Mammogram, left breast, medio-lateral oblique view. Patient age 51.
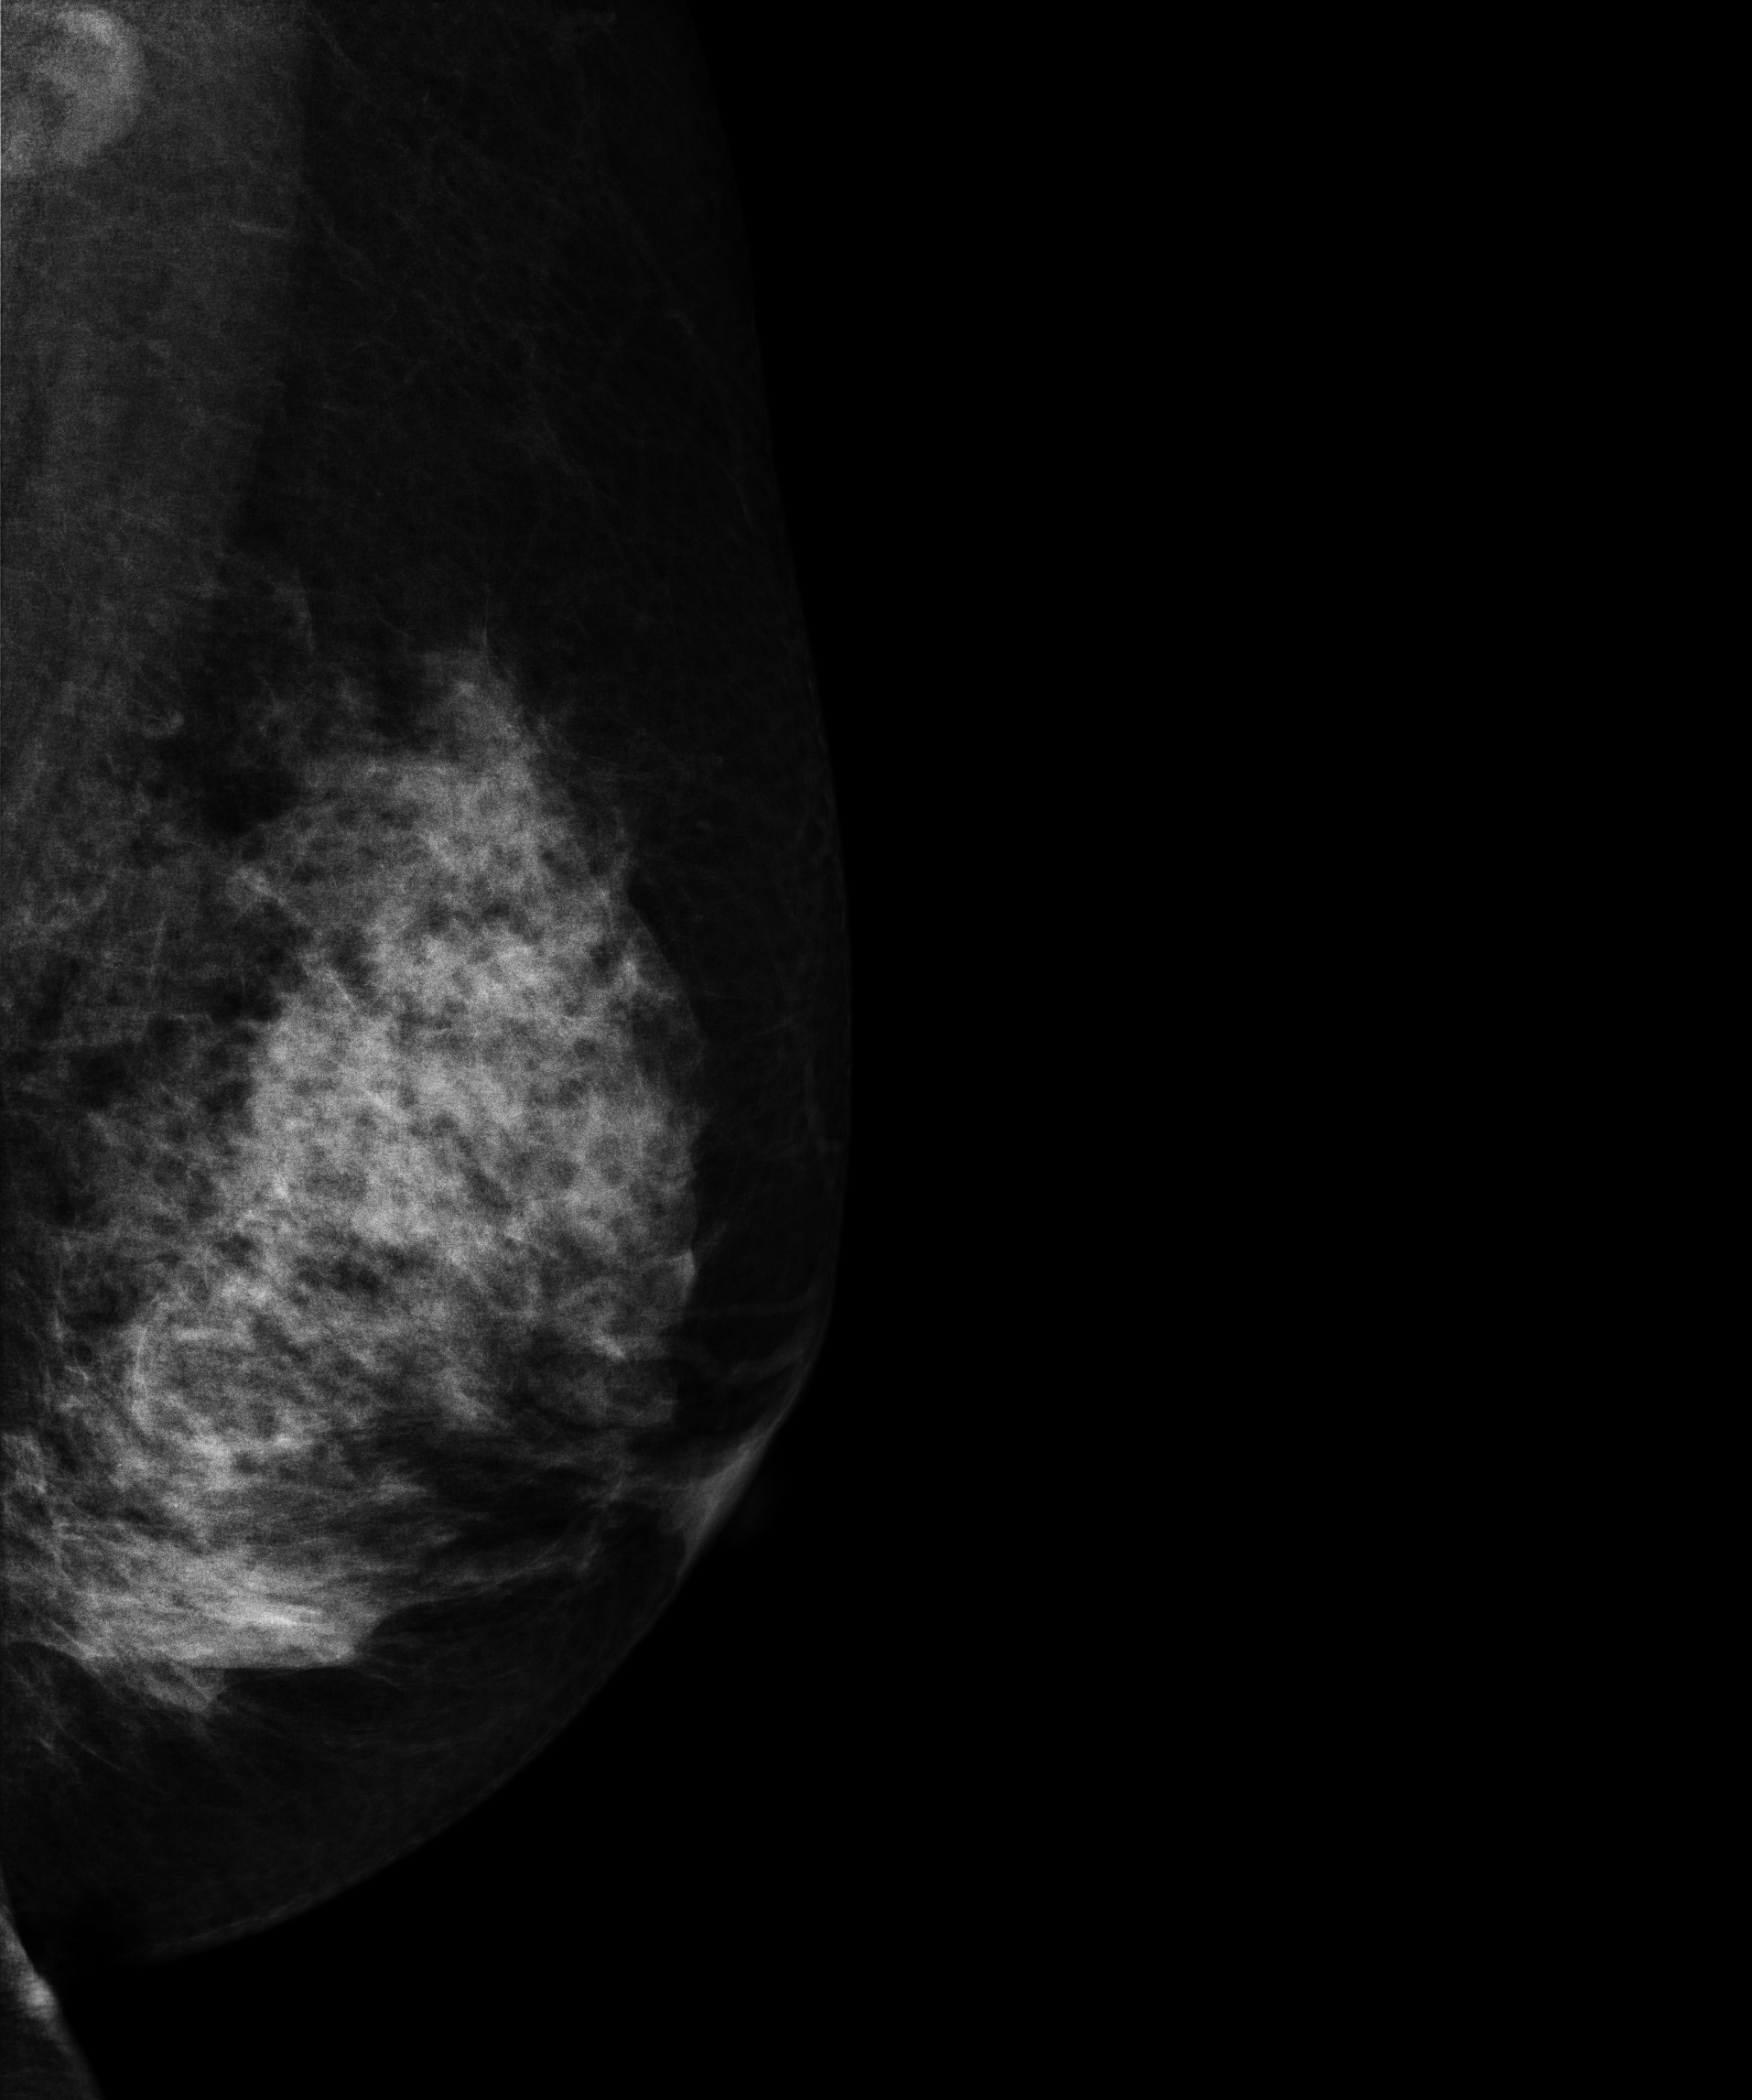
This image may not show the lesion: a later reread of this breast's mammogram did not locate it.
This breast has a mass, biopsy-proven benign.